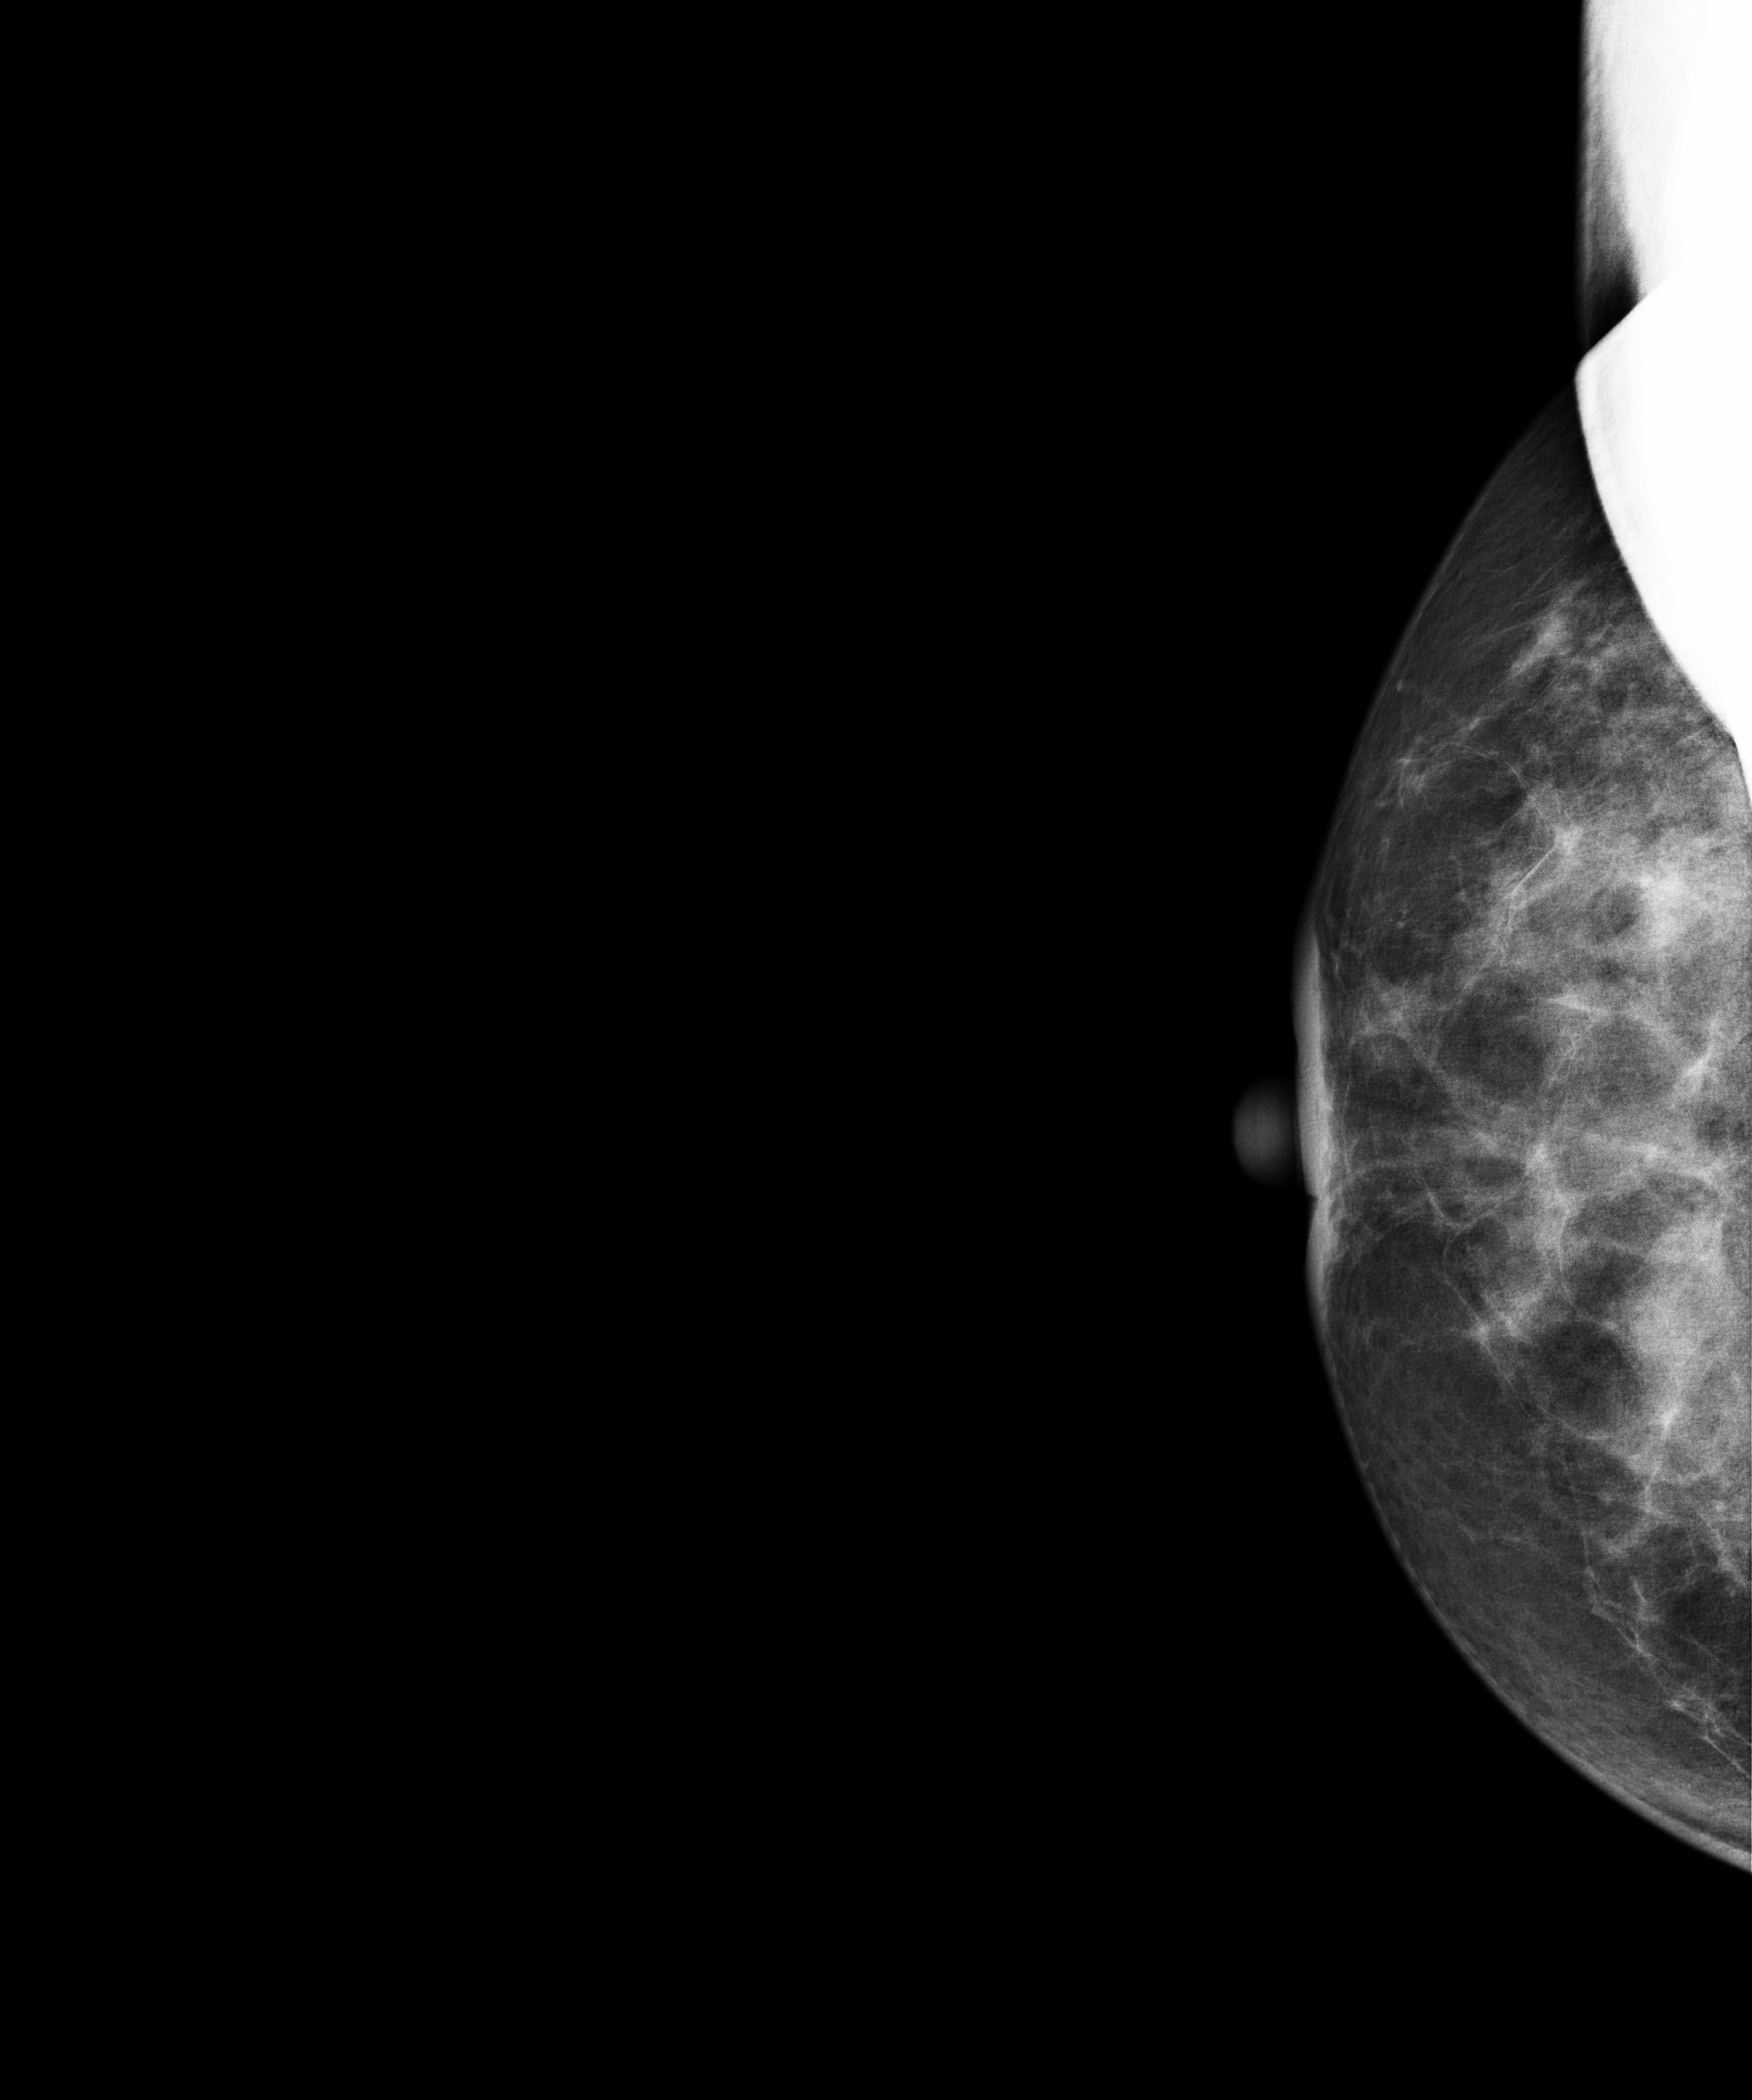
CC mammogram of the right breast. Patient age 50.
This breast has a mass, biopsy-confirmed malignant.